Medio-lateral oblique mammogram of the right breast. 58-year-old patient.
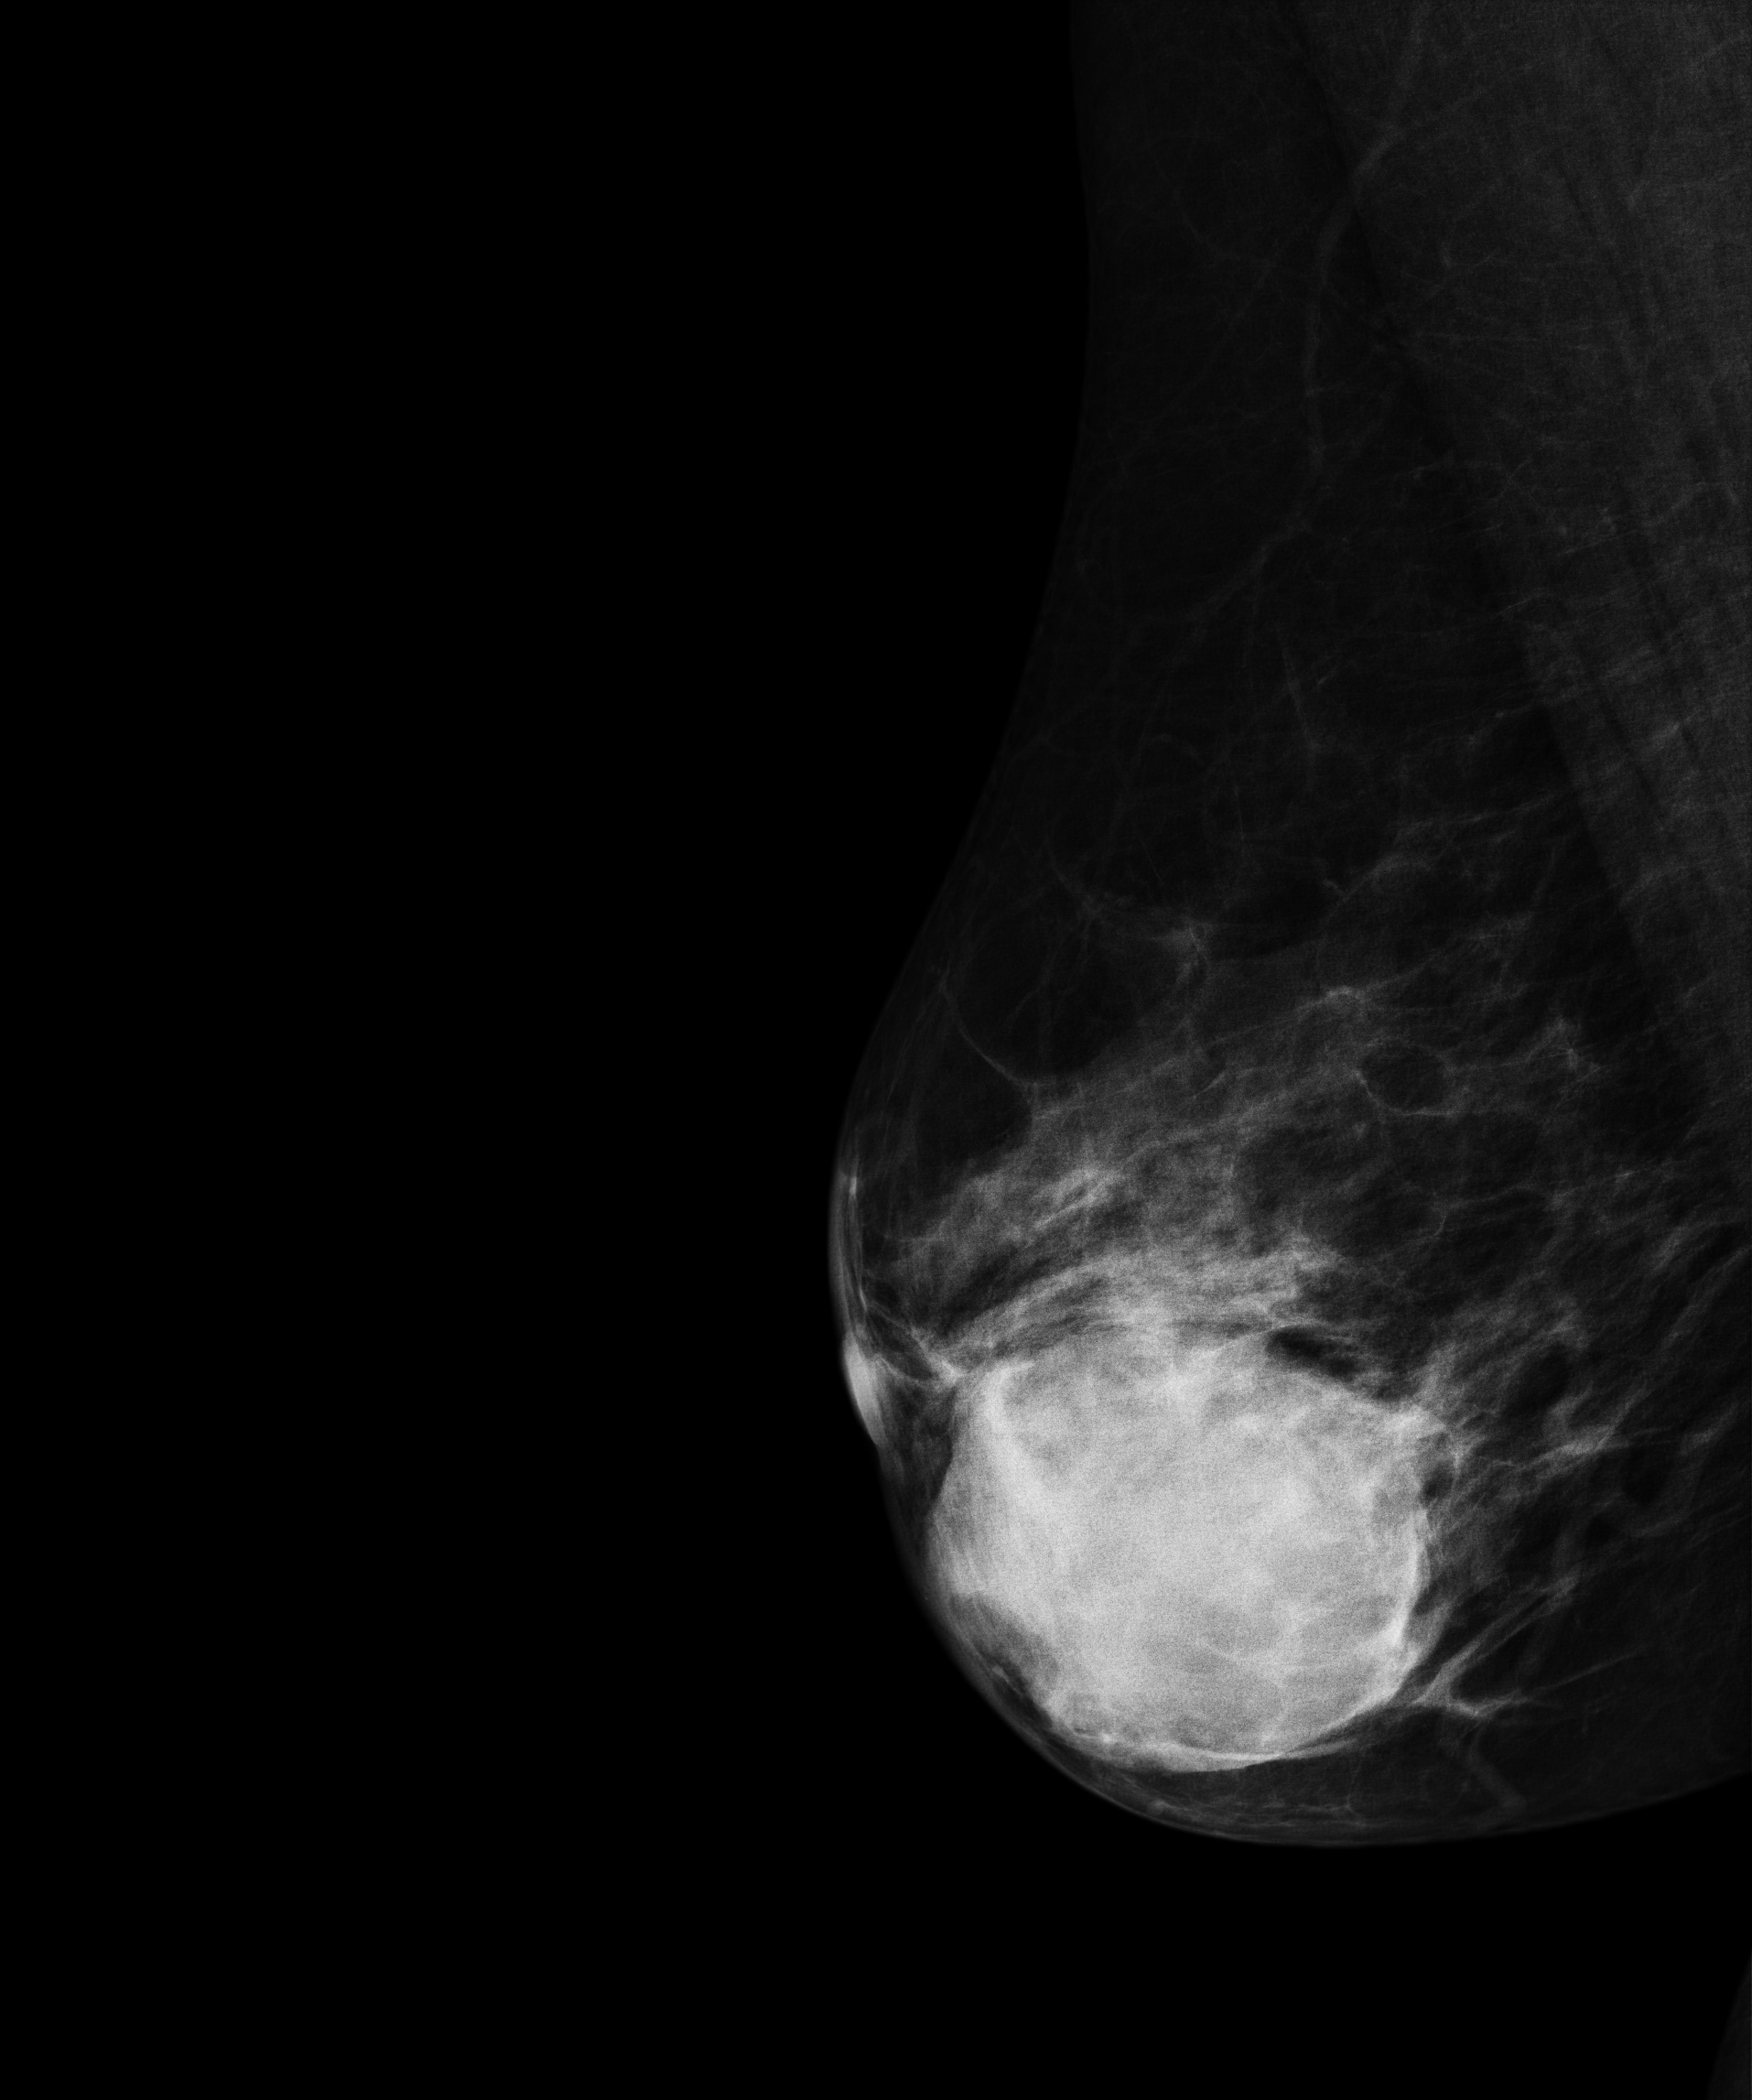
This breast has a mass, biopsy-confirmed malignant. Molecular subtype: triple-negative.